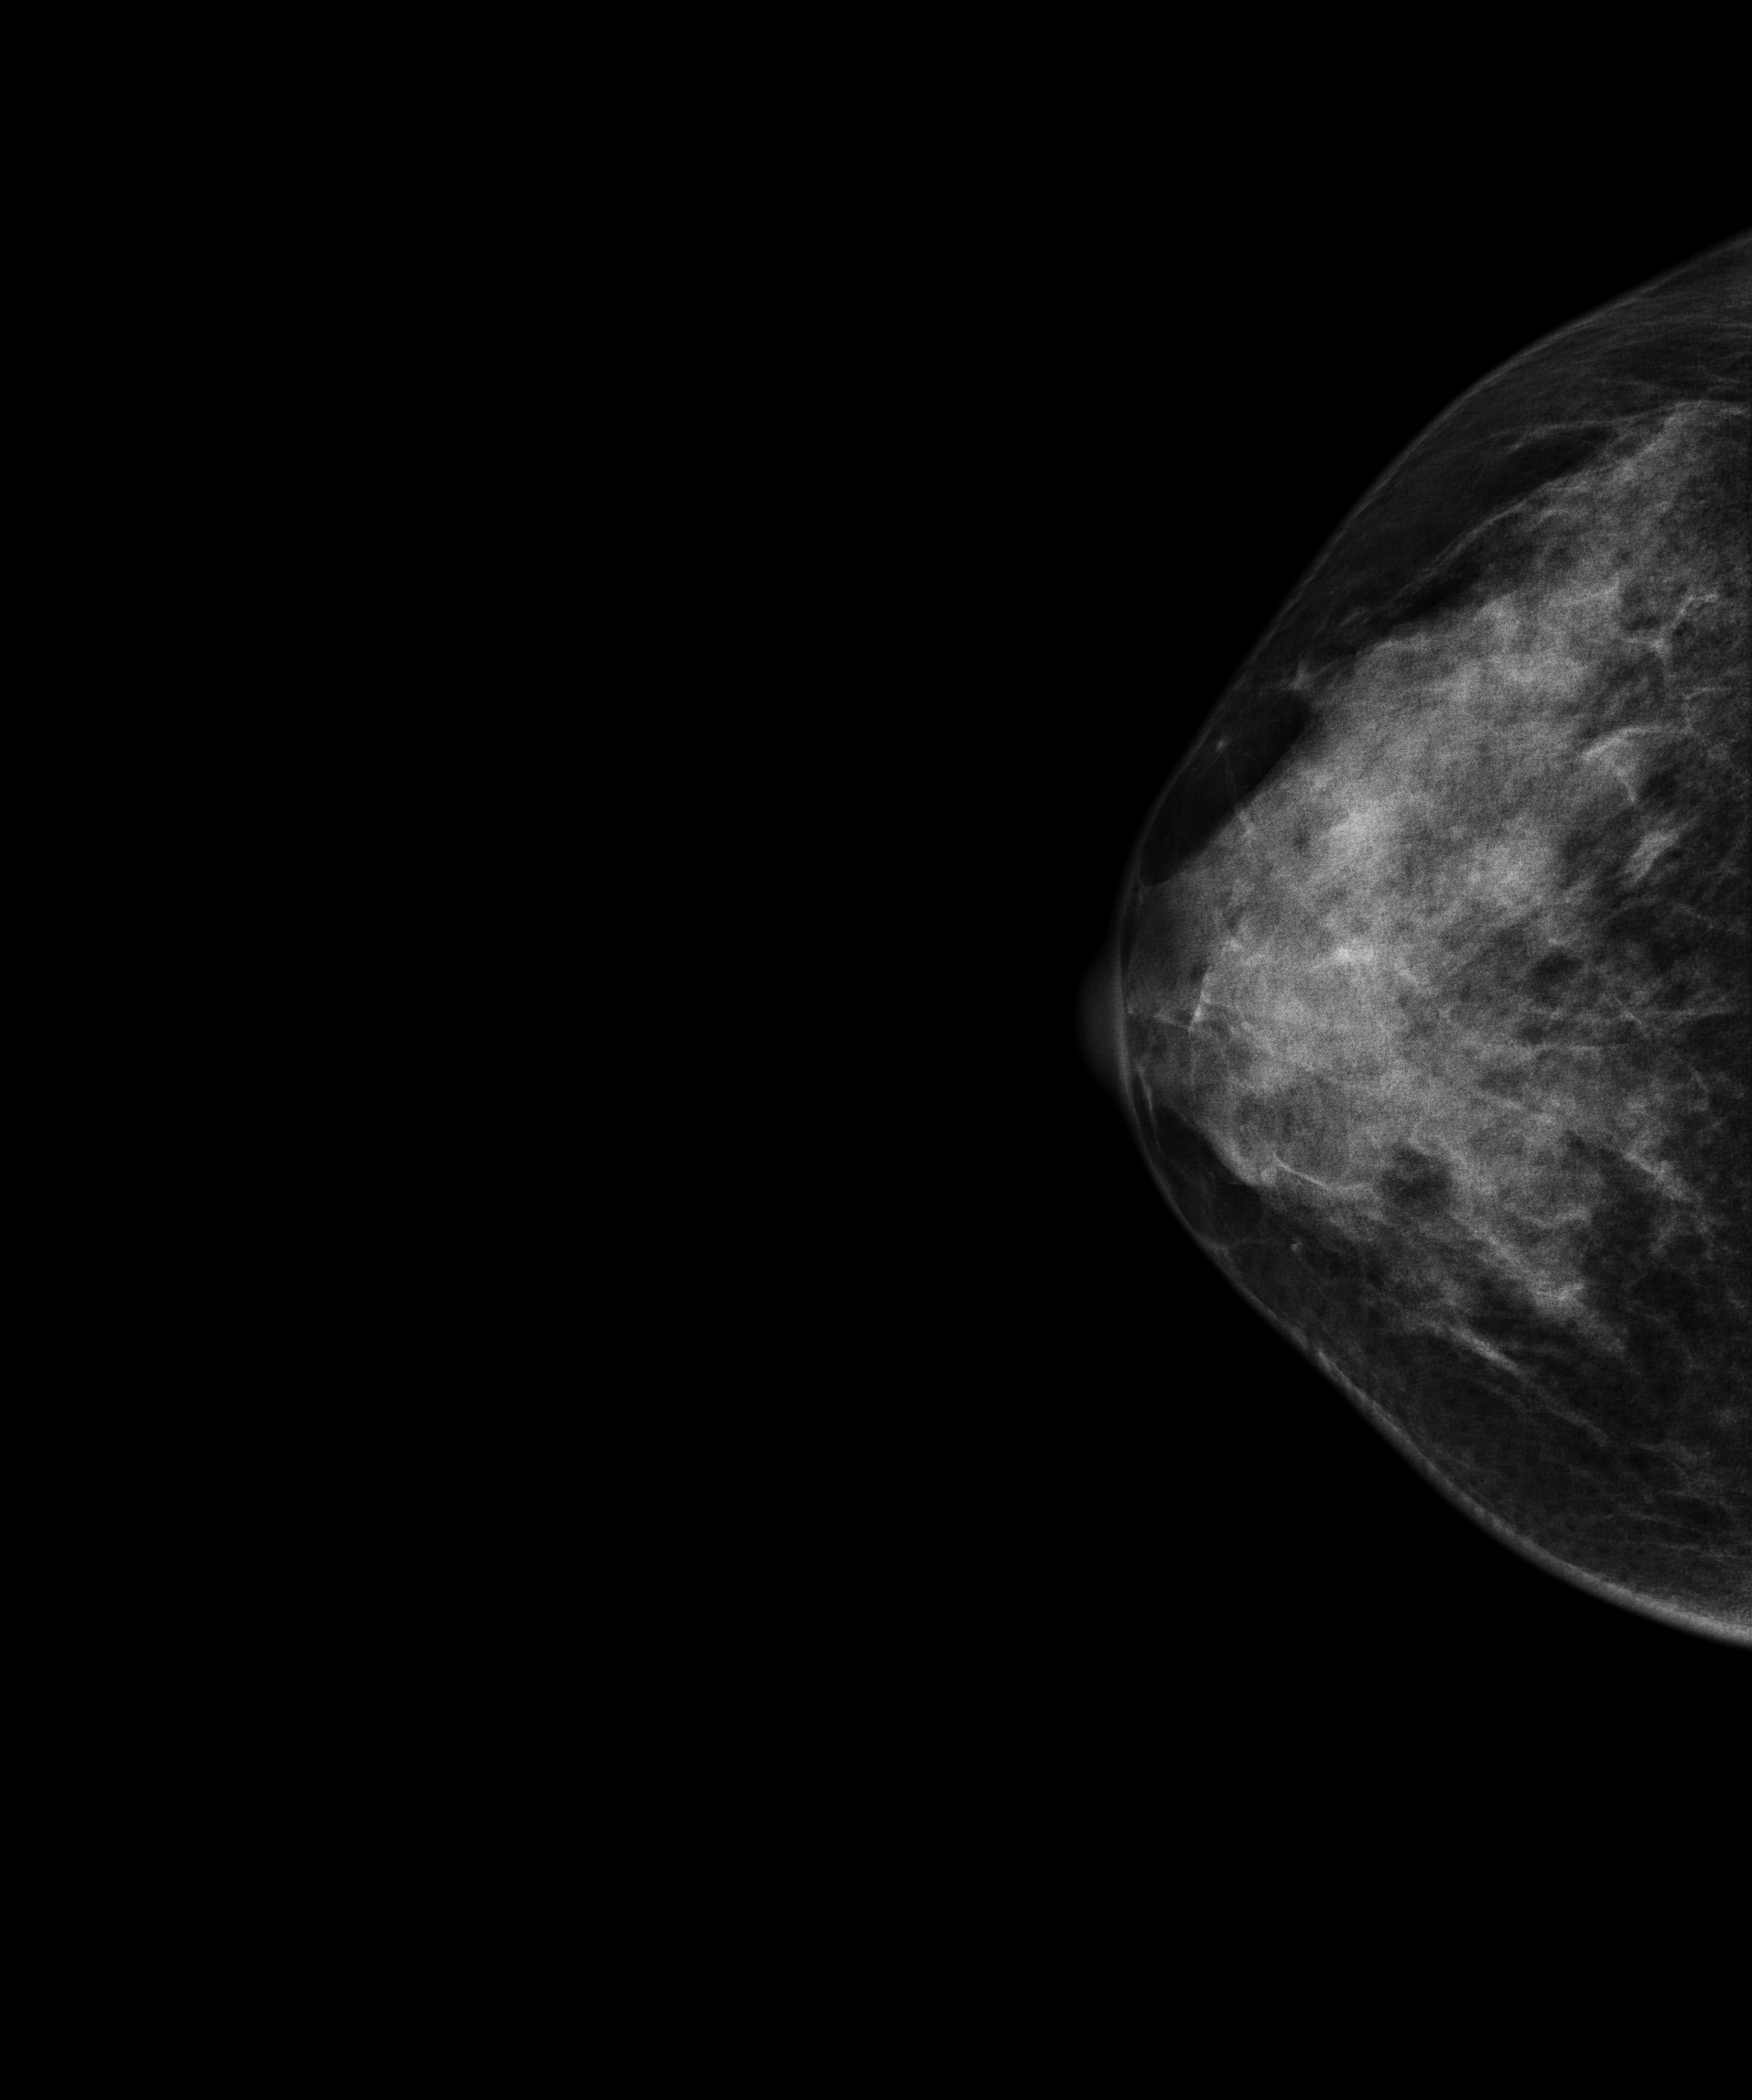
Mammogram — right CC. 41-year-old patient.
Contralateral breast — no documented abnormality on this side.